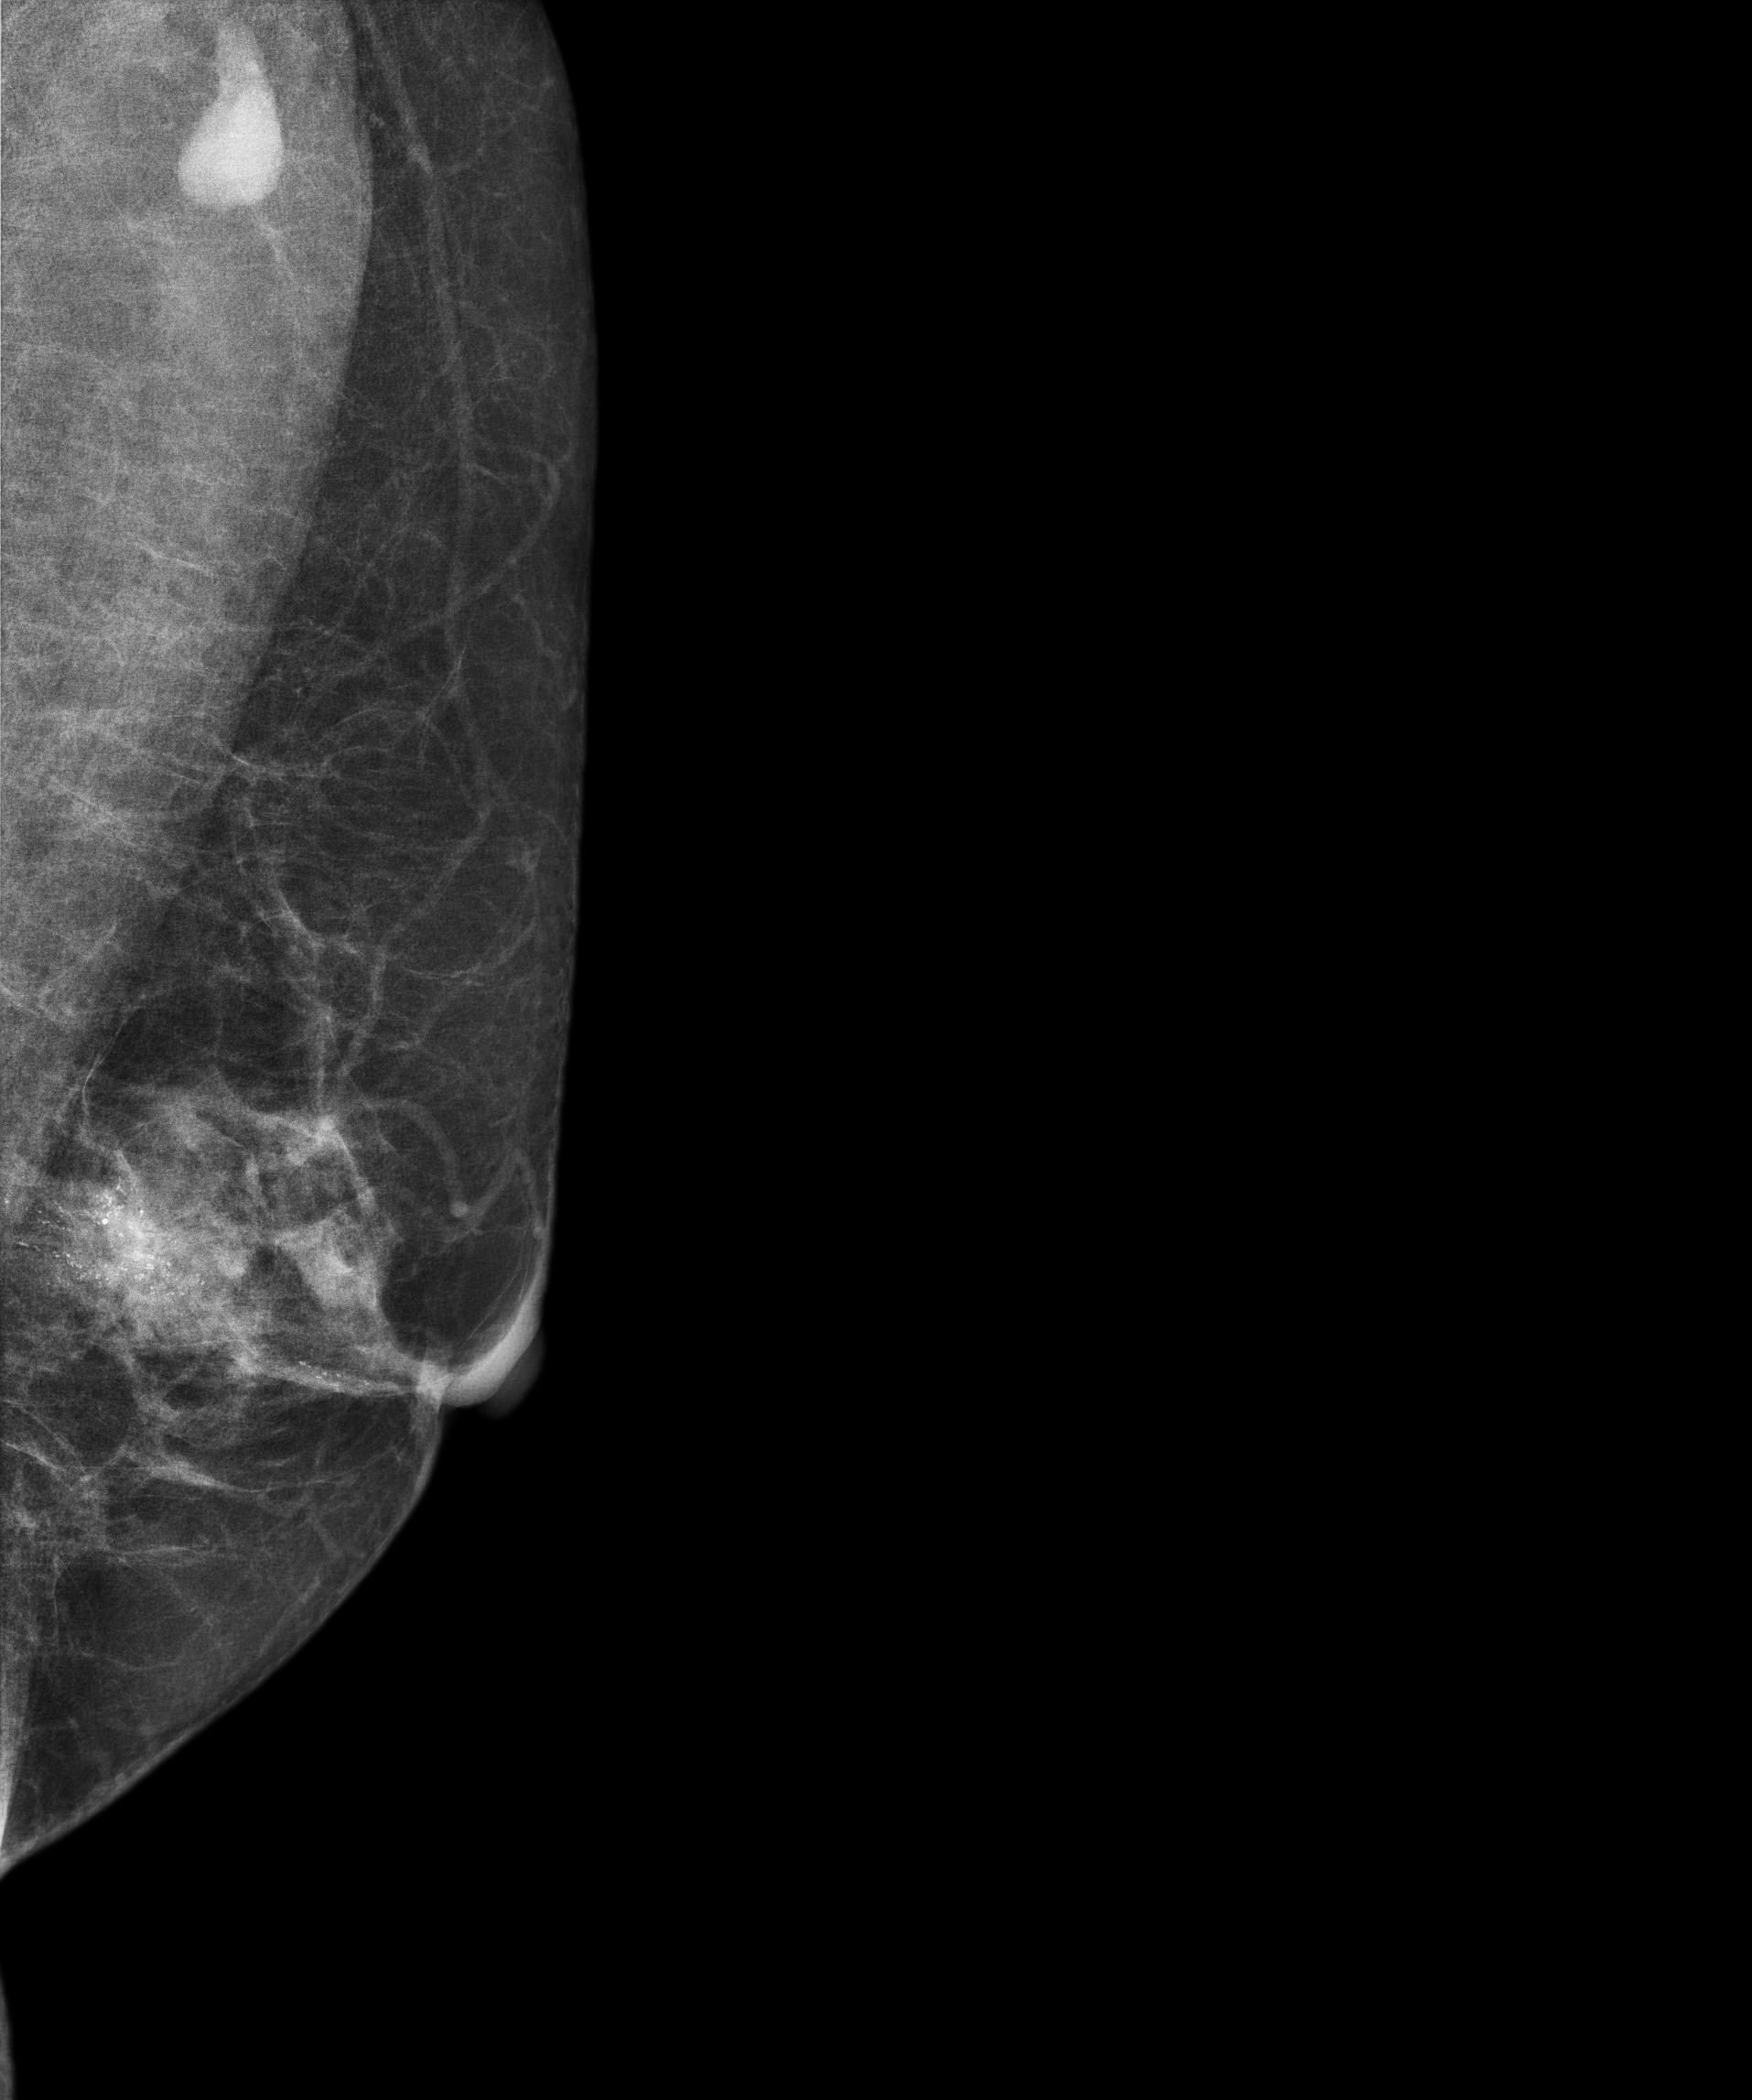
Digital mammography. Left breast, medio-lateral oblique projection. 52-year-old patient.
This breast has a mass and calcifications, biopsy-proven malignant. Molecular subtype: luminal B.